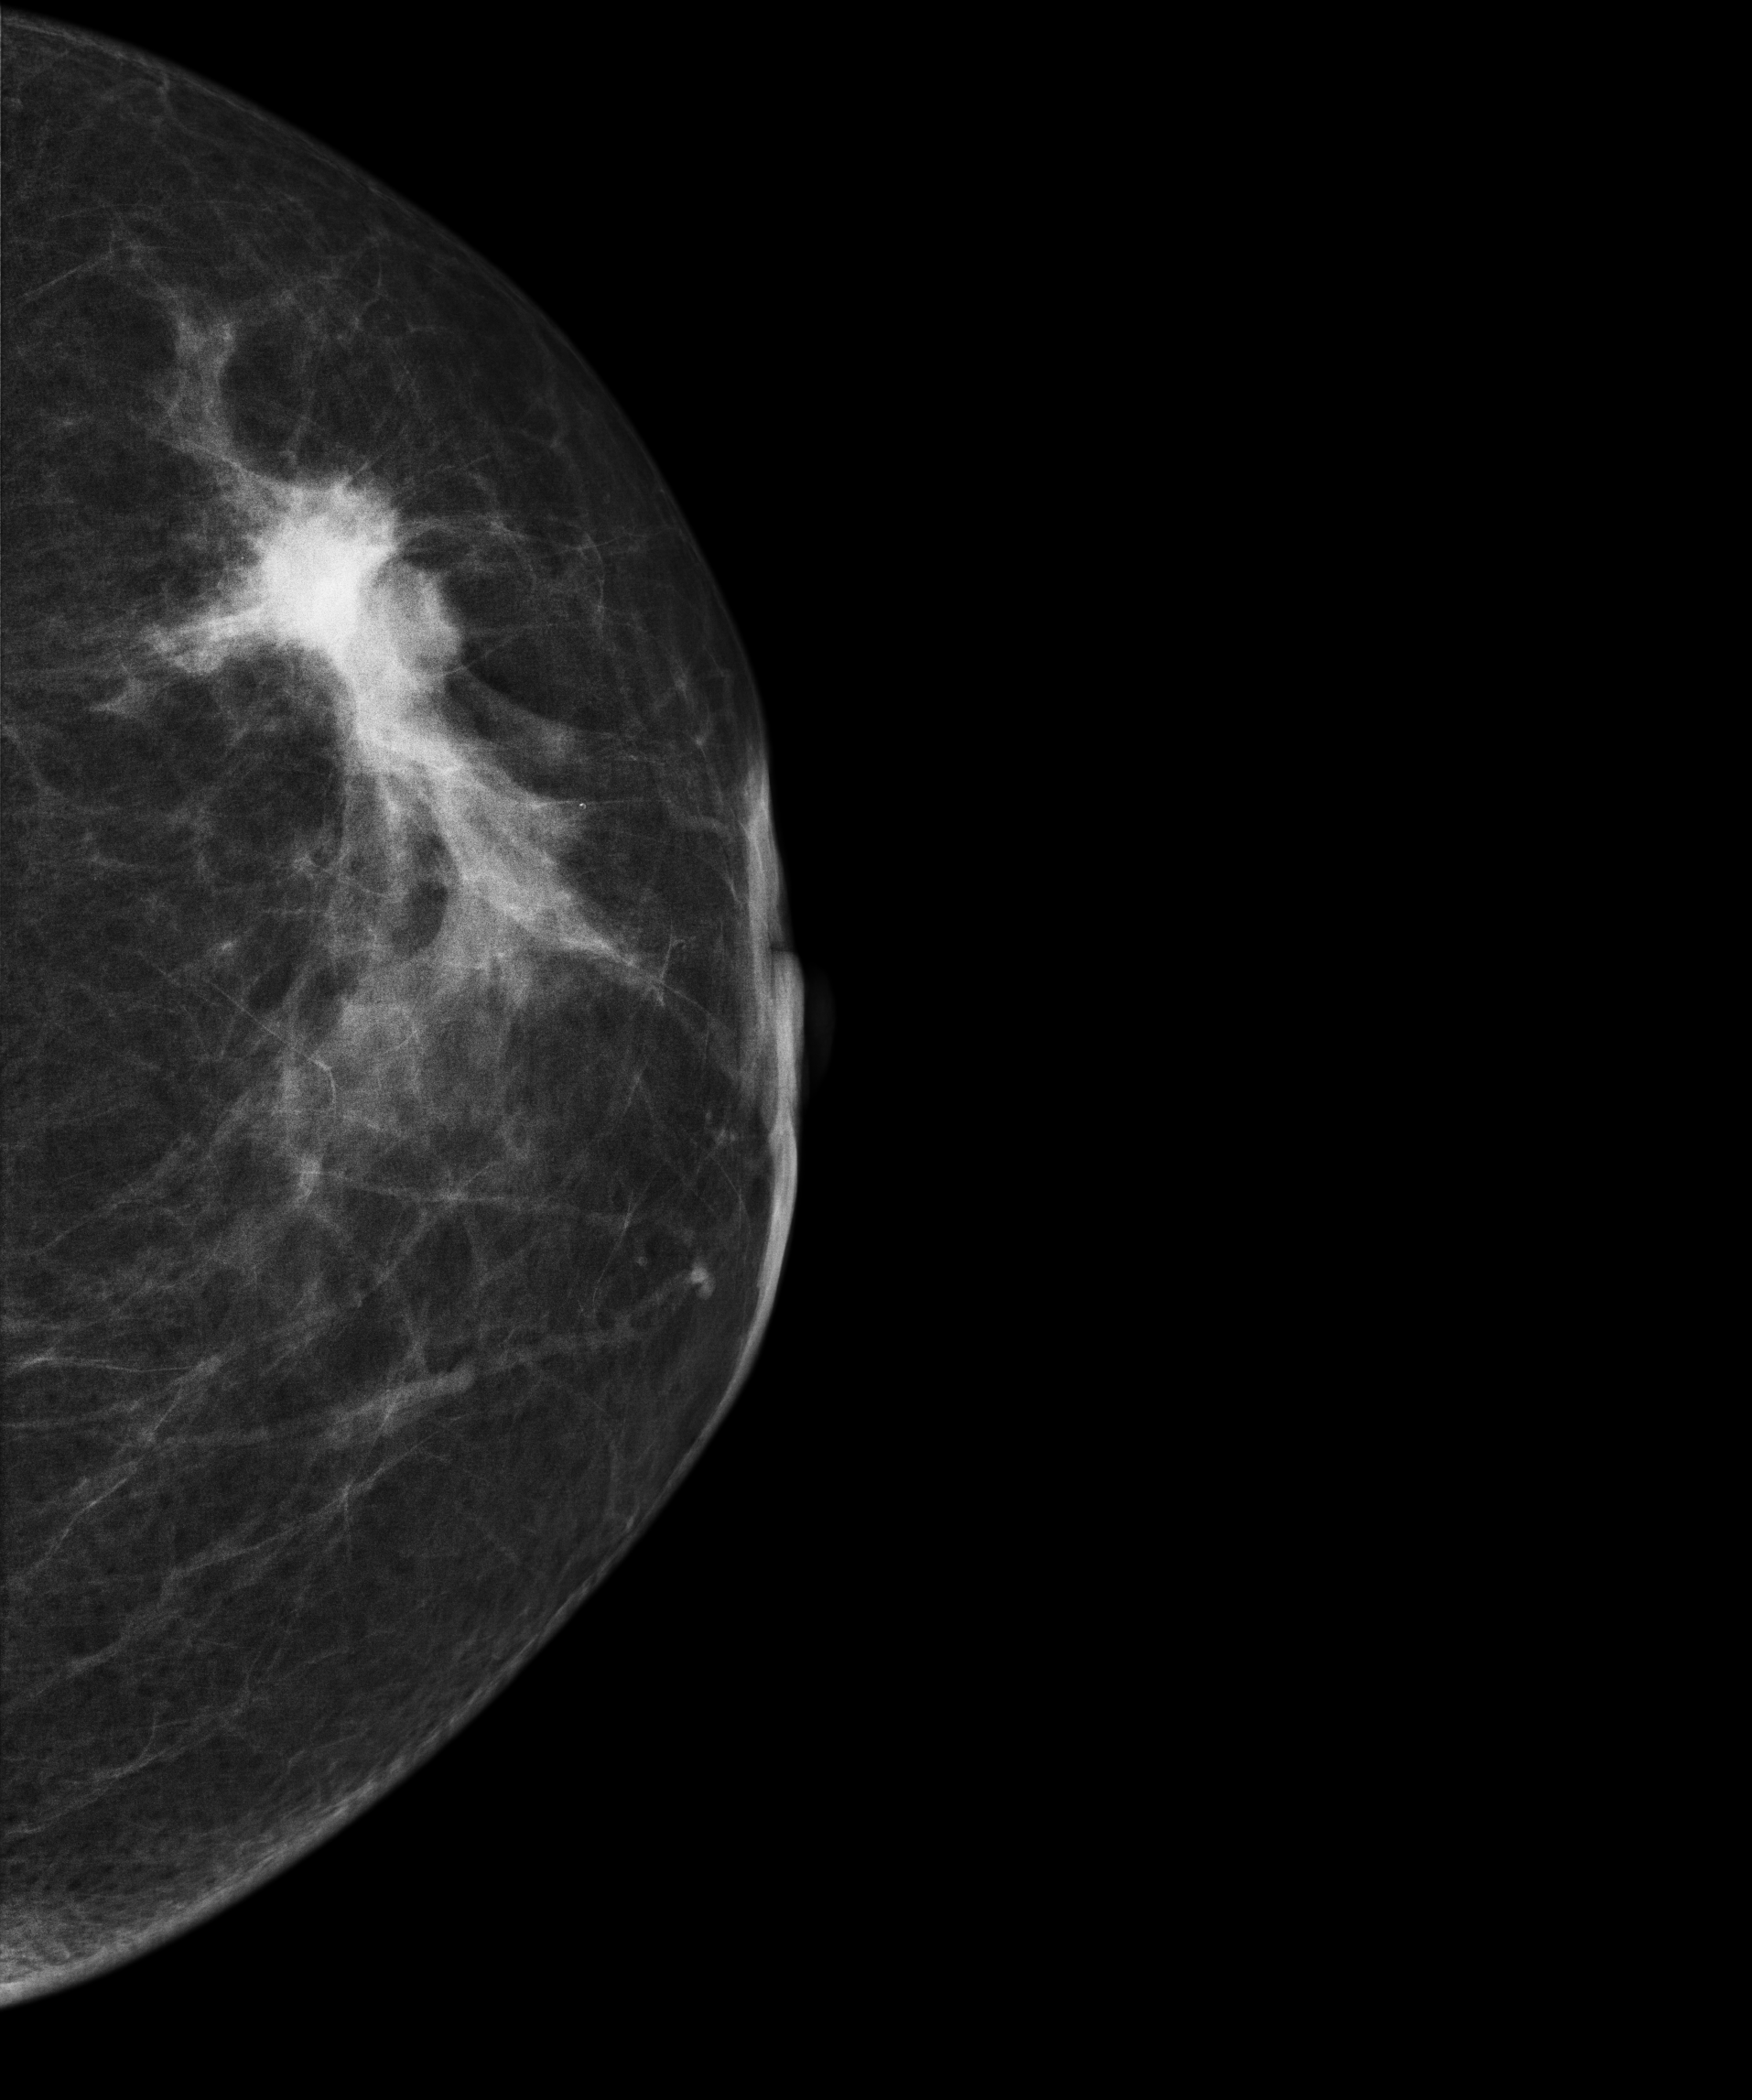
Mammogram, left breast, CC view. Patient age 62.
This breast has a mass, histologically confirmed malignant. Molecular subtype: luminal A.